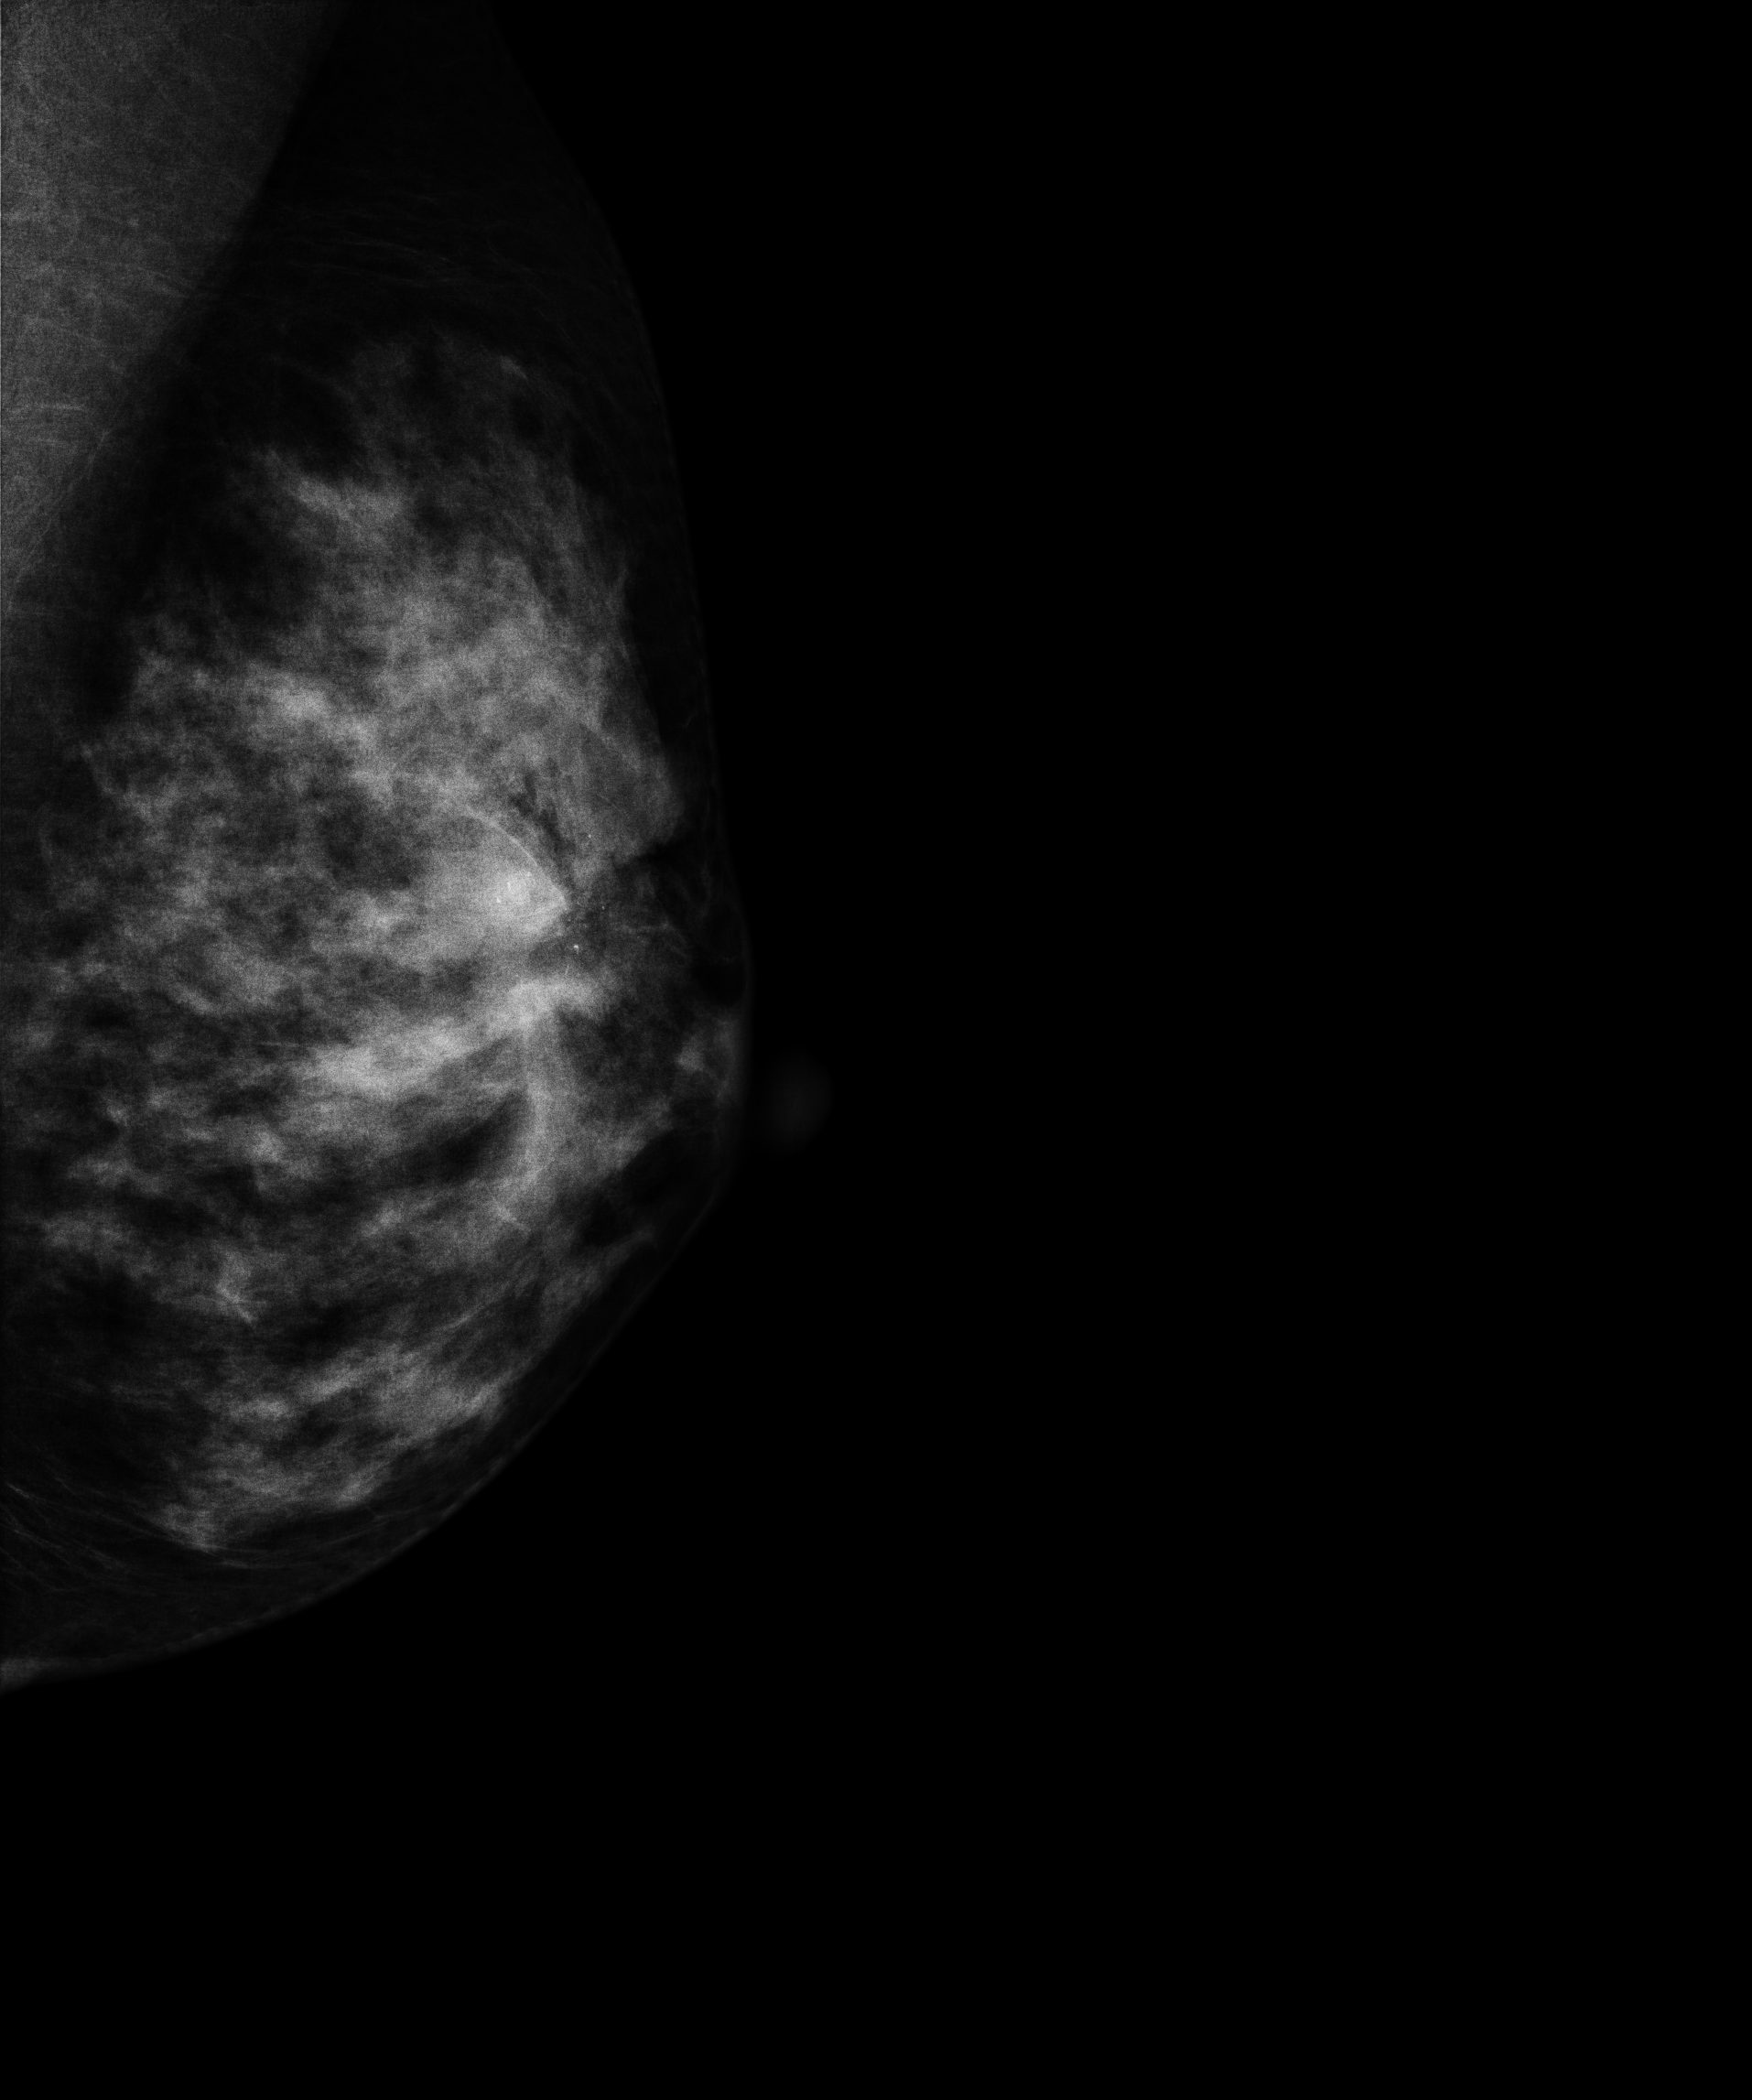
Left-breast mammogram, medio-lateral oblique. 44-year-old patient.
This breast has a mass and calcifications, histologically confirmed malignant.